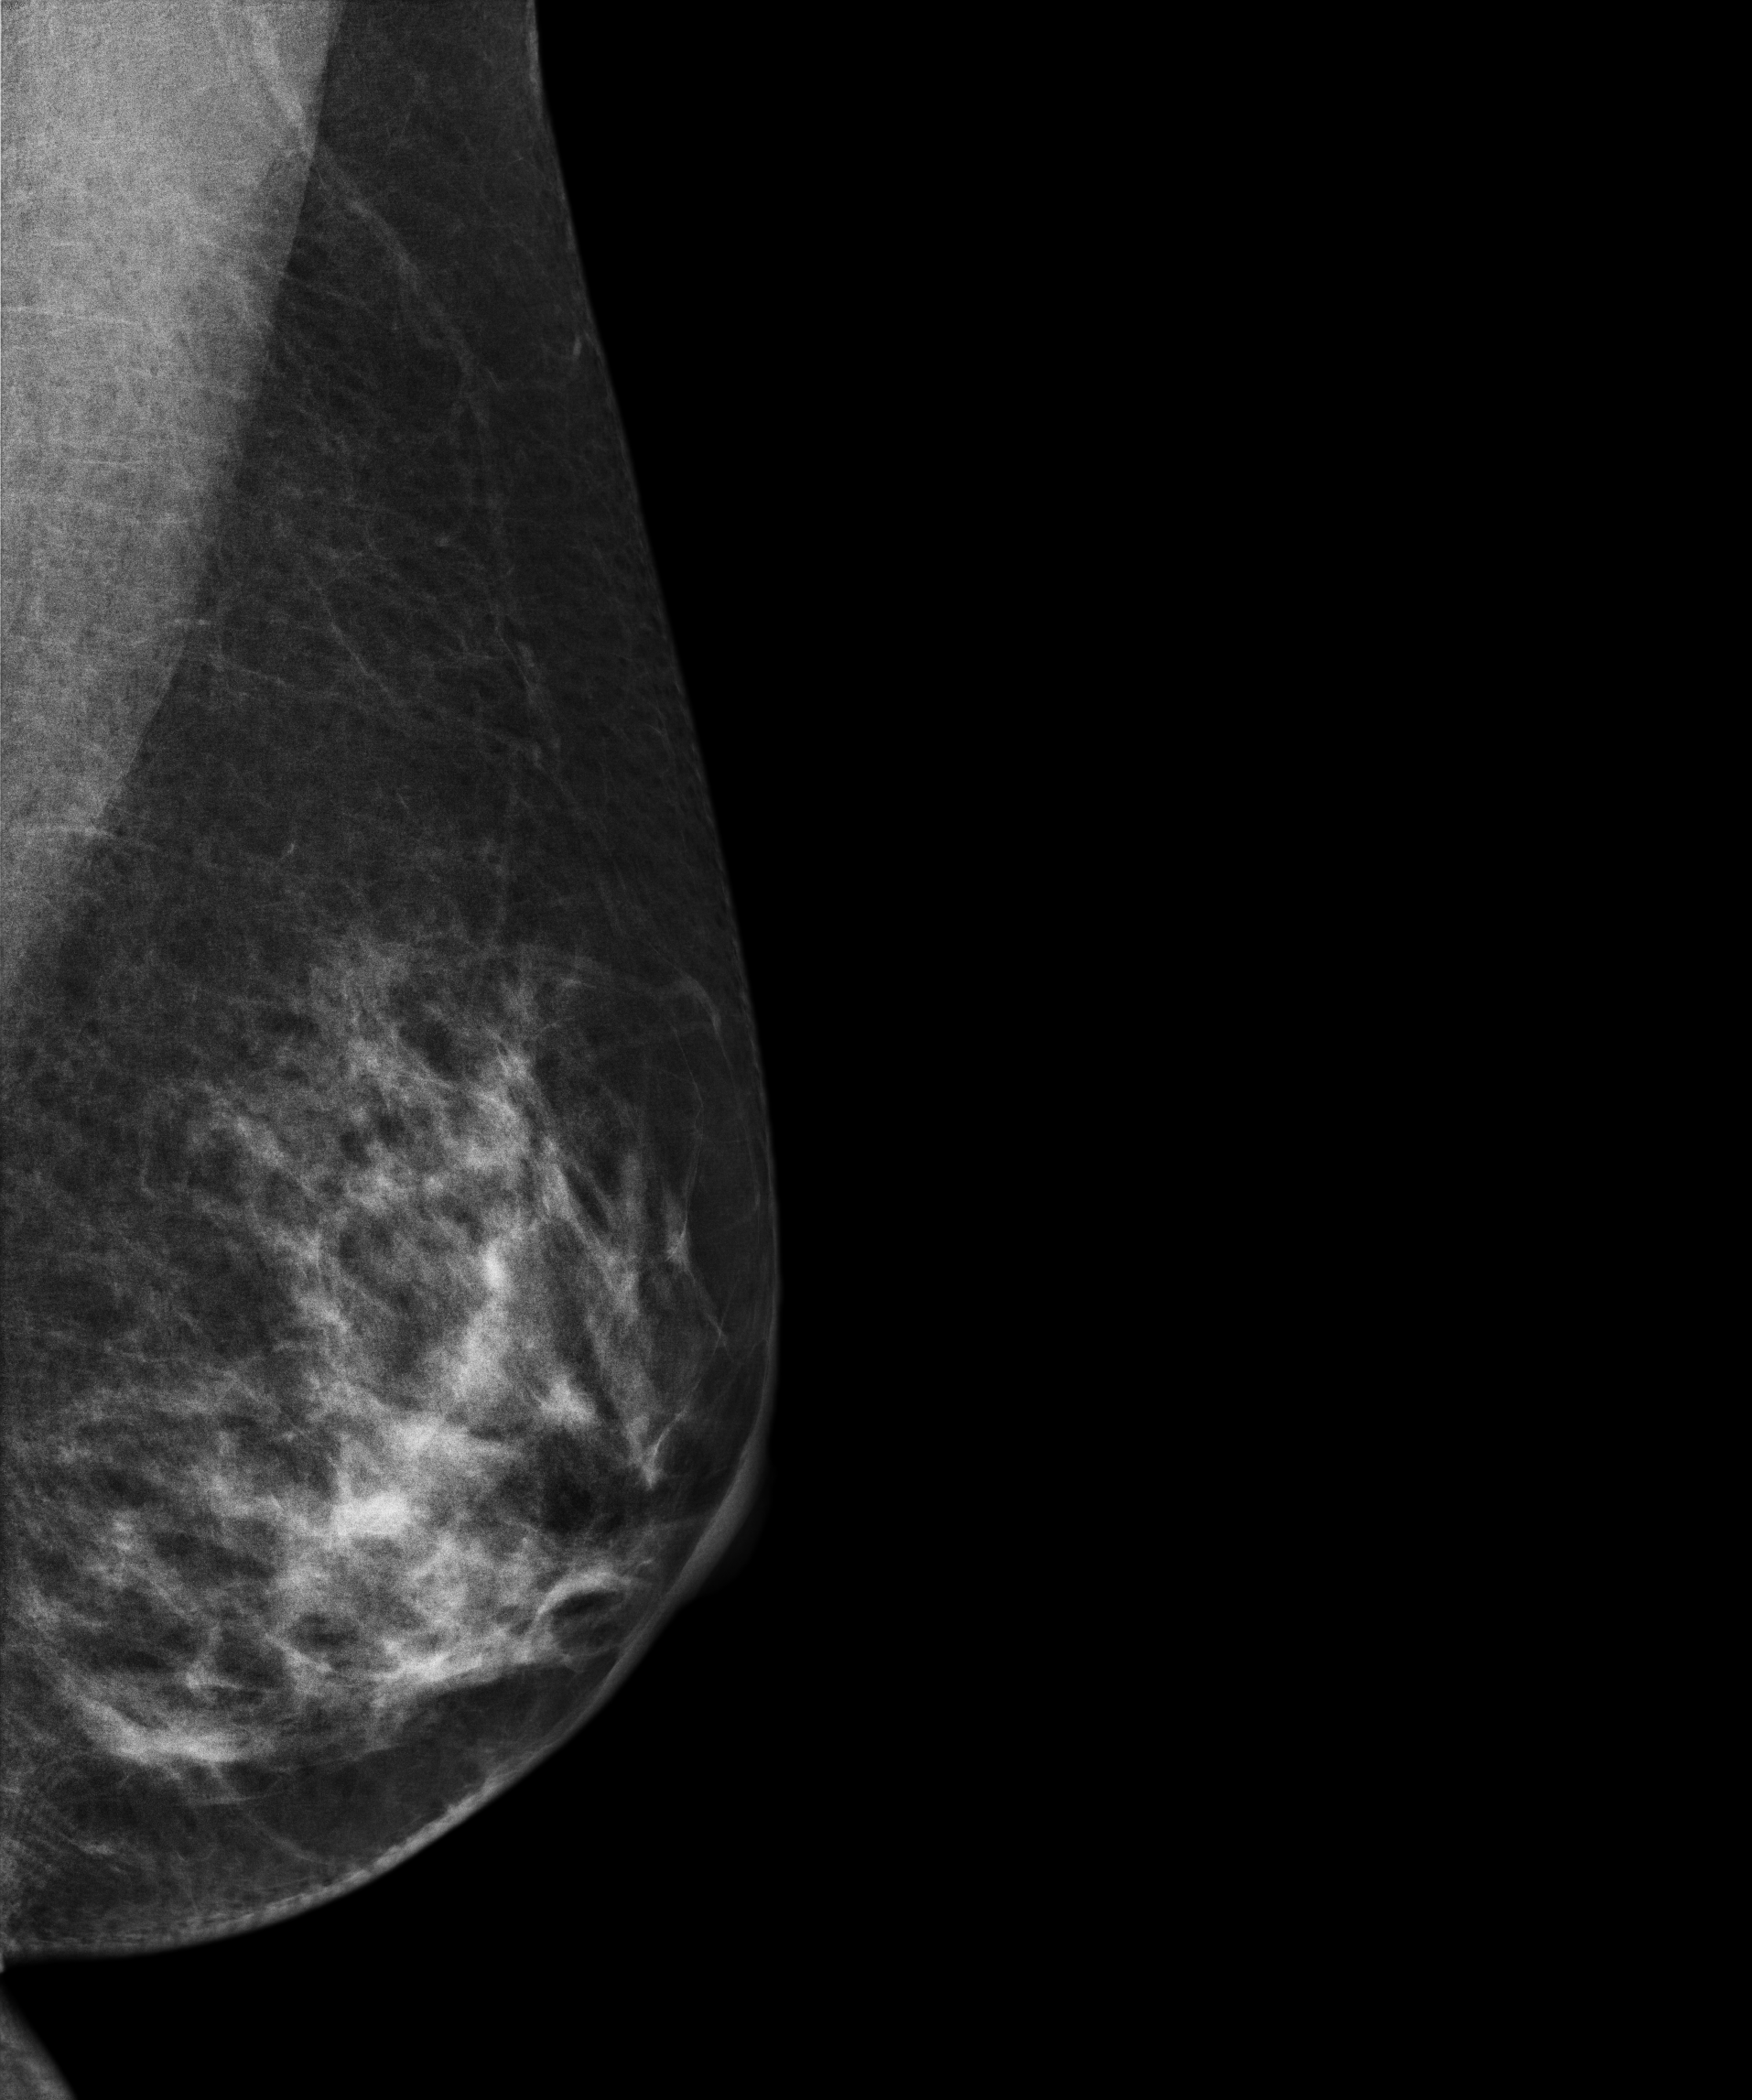
Mammogram, left breast, medio-lateral oblique view. 59 y/o patient.
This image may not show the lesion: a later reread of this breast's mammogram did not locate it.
This breast has a mass, biopsy-confirmed benign.